Mammogram — left CC. 42 y/o patient.
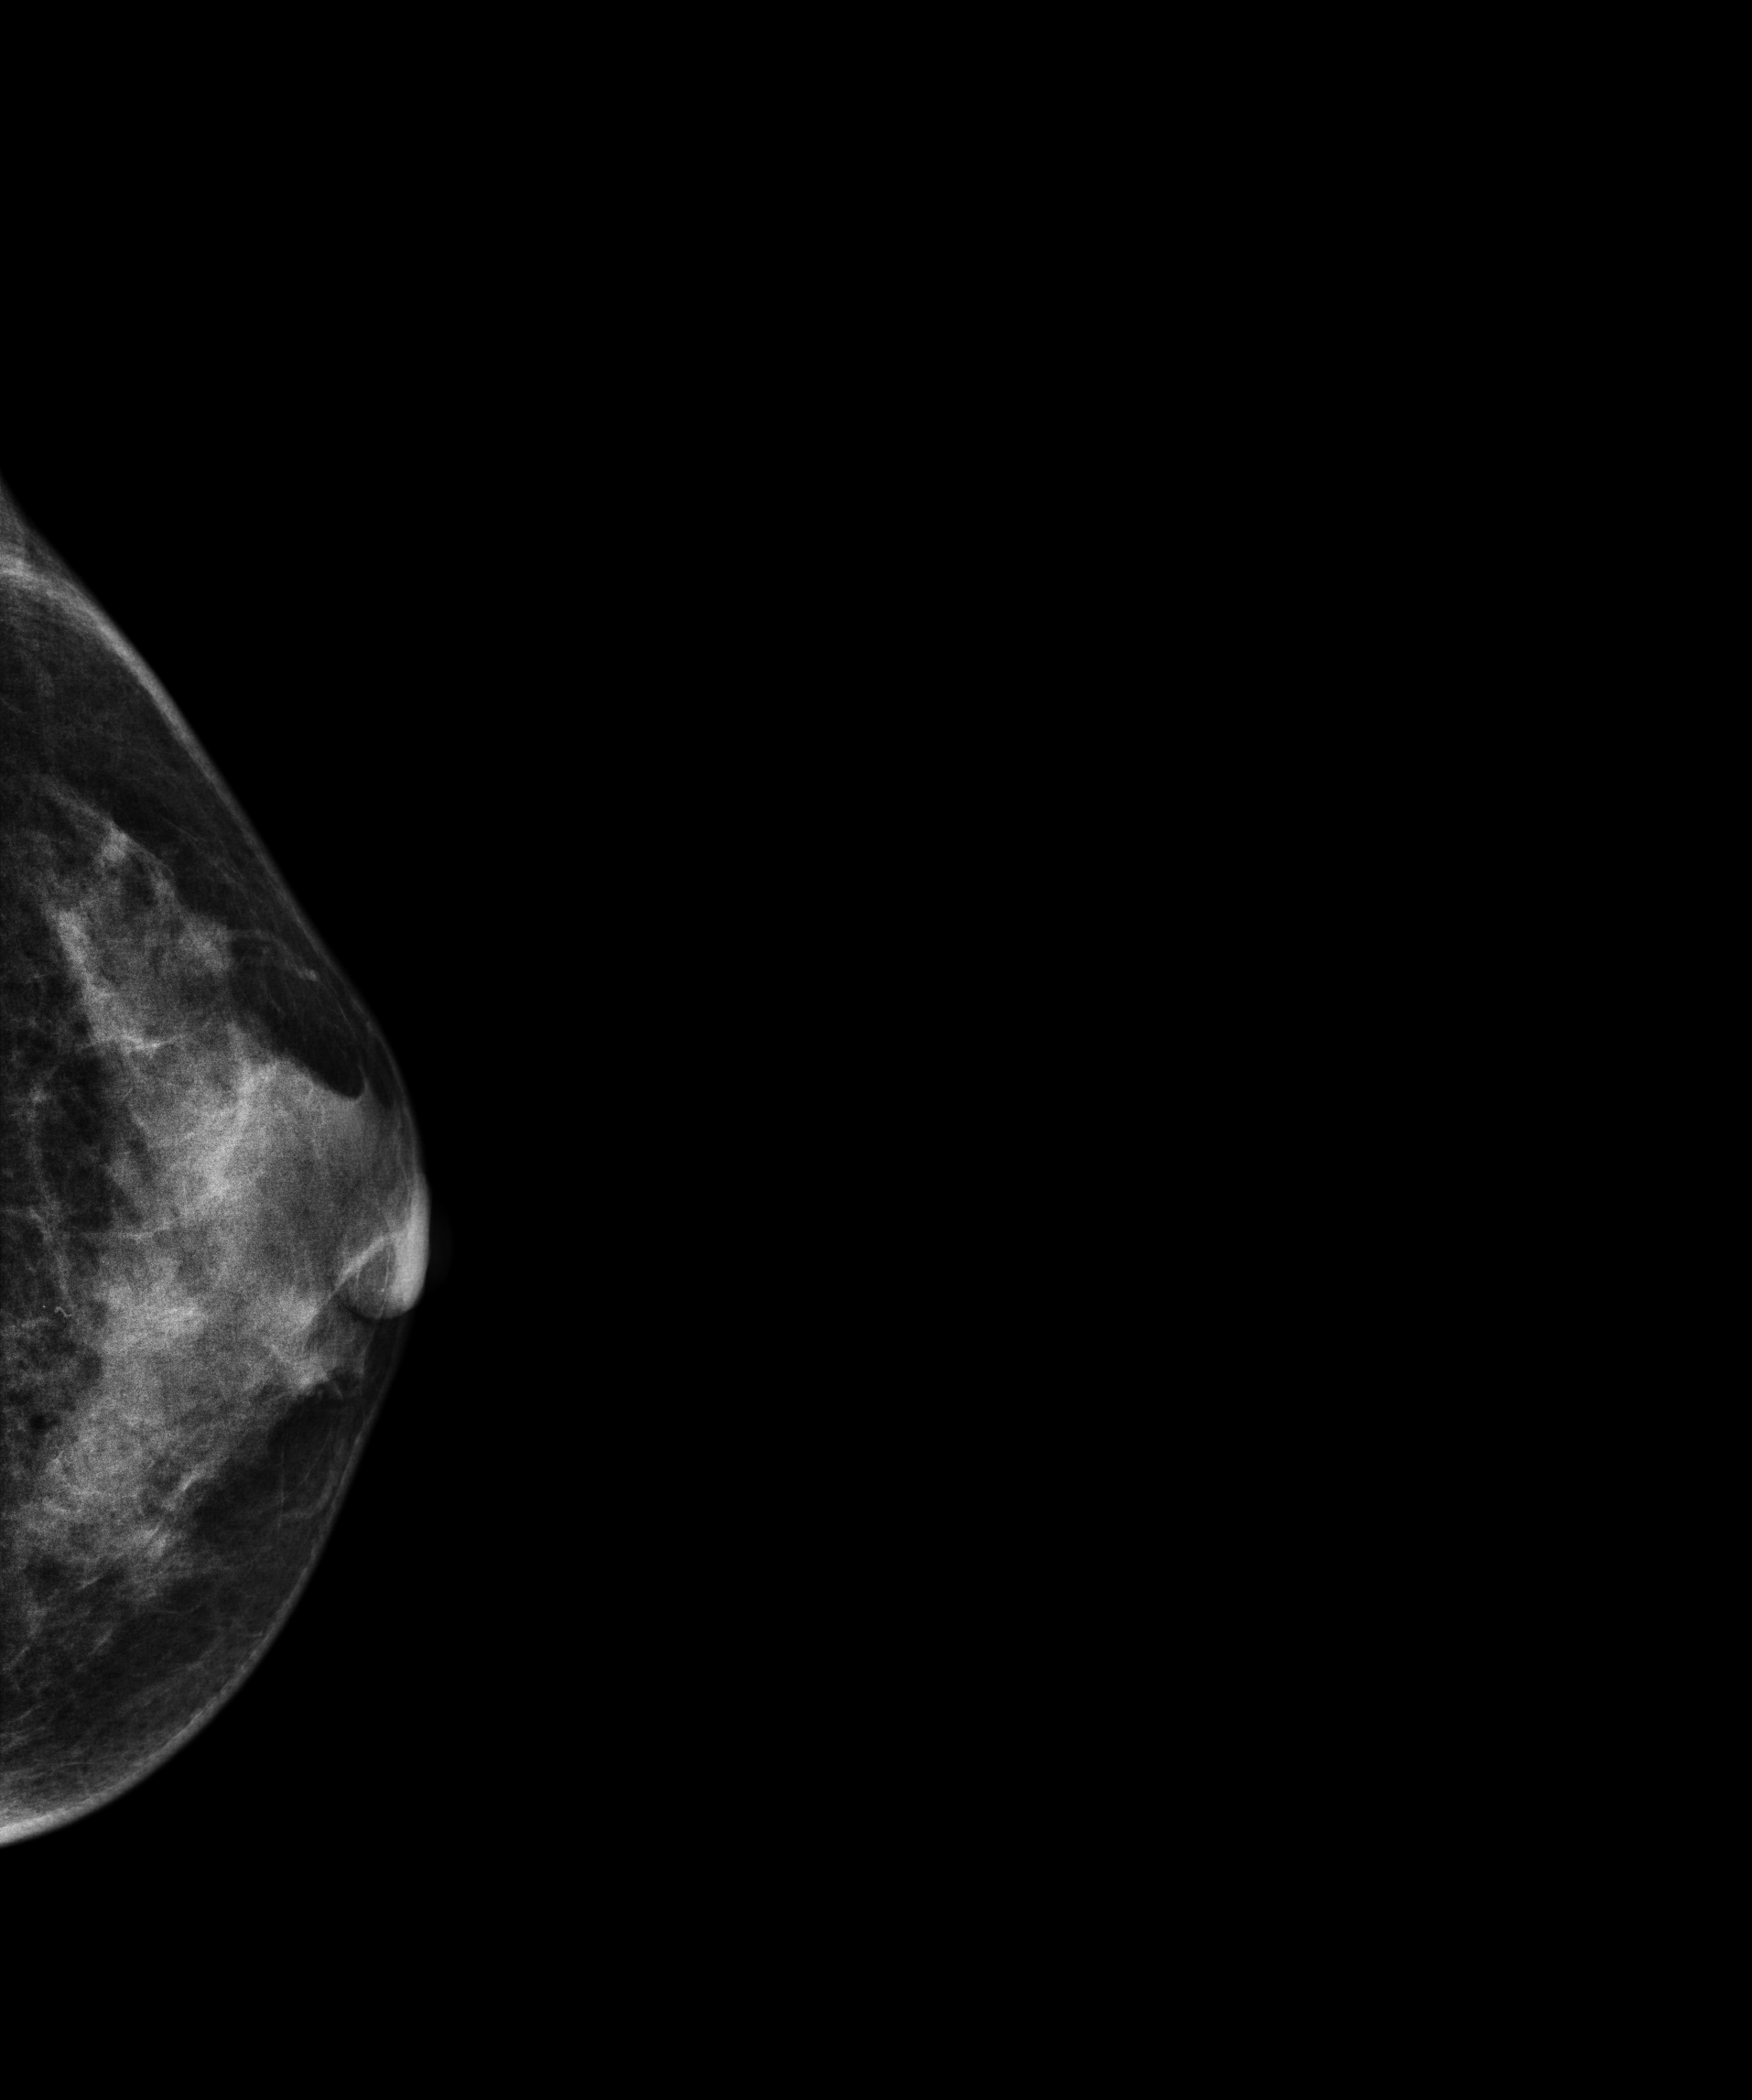
This breast has a mass and calcifications, biopsy-confirmed benign.